Medio-lateral oblique mammogram of the right breast. 43 y/o patient.
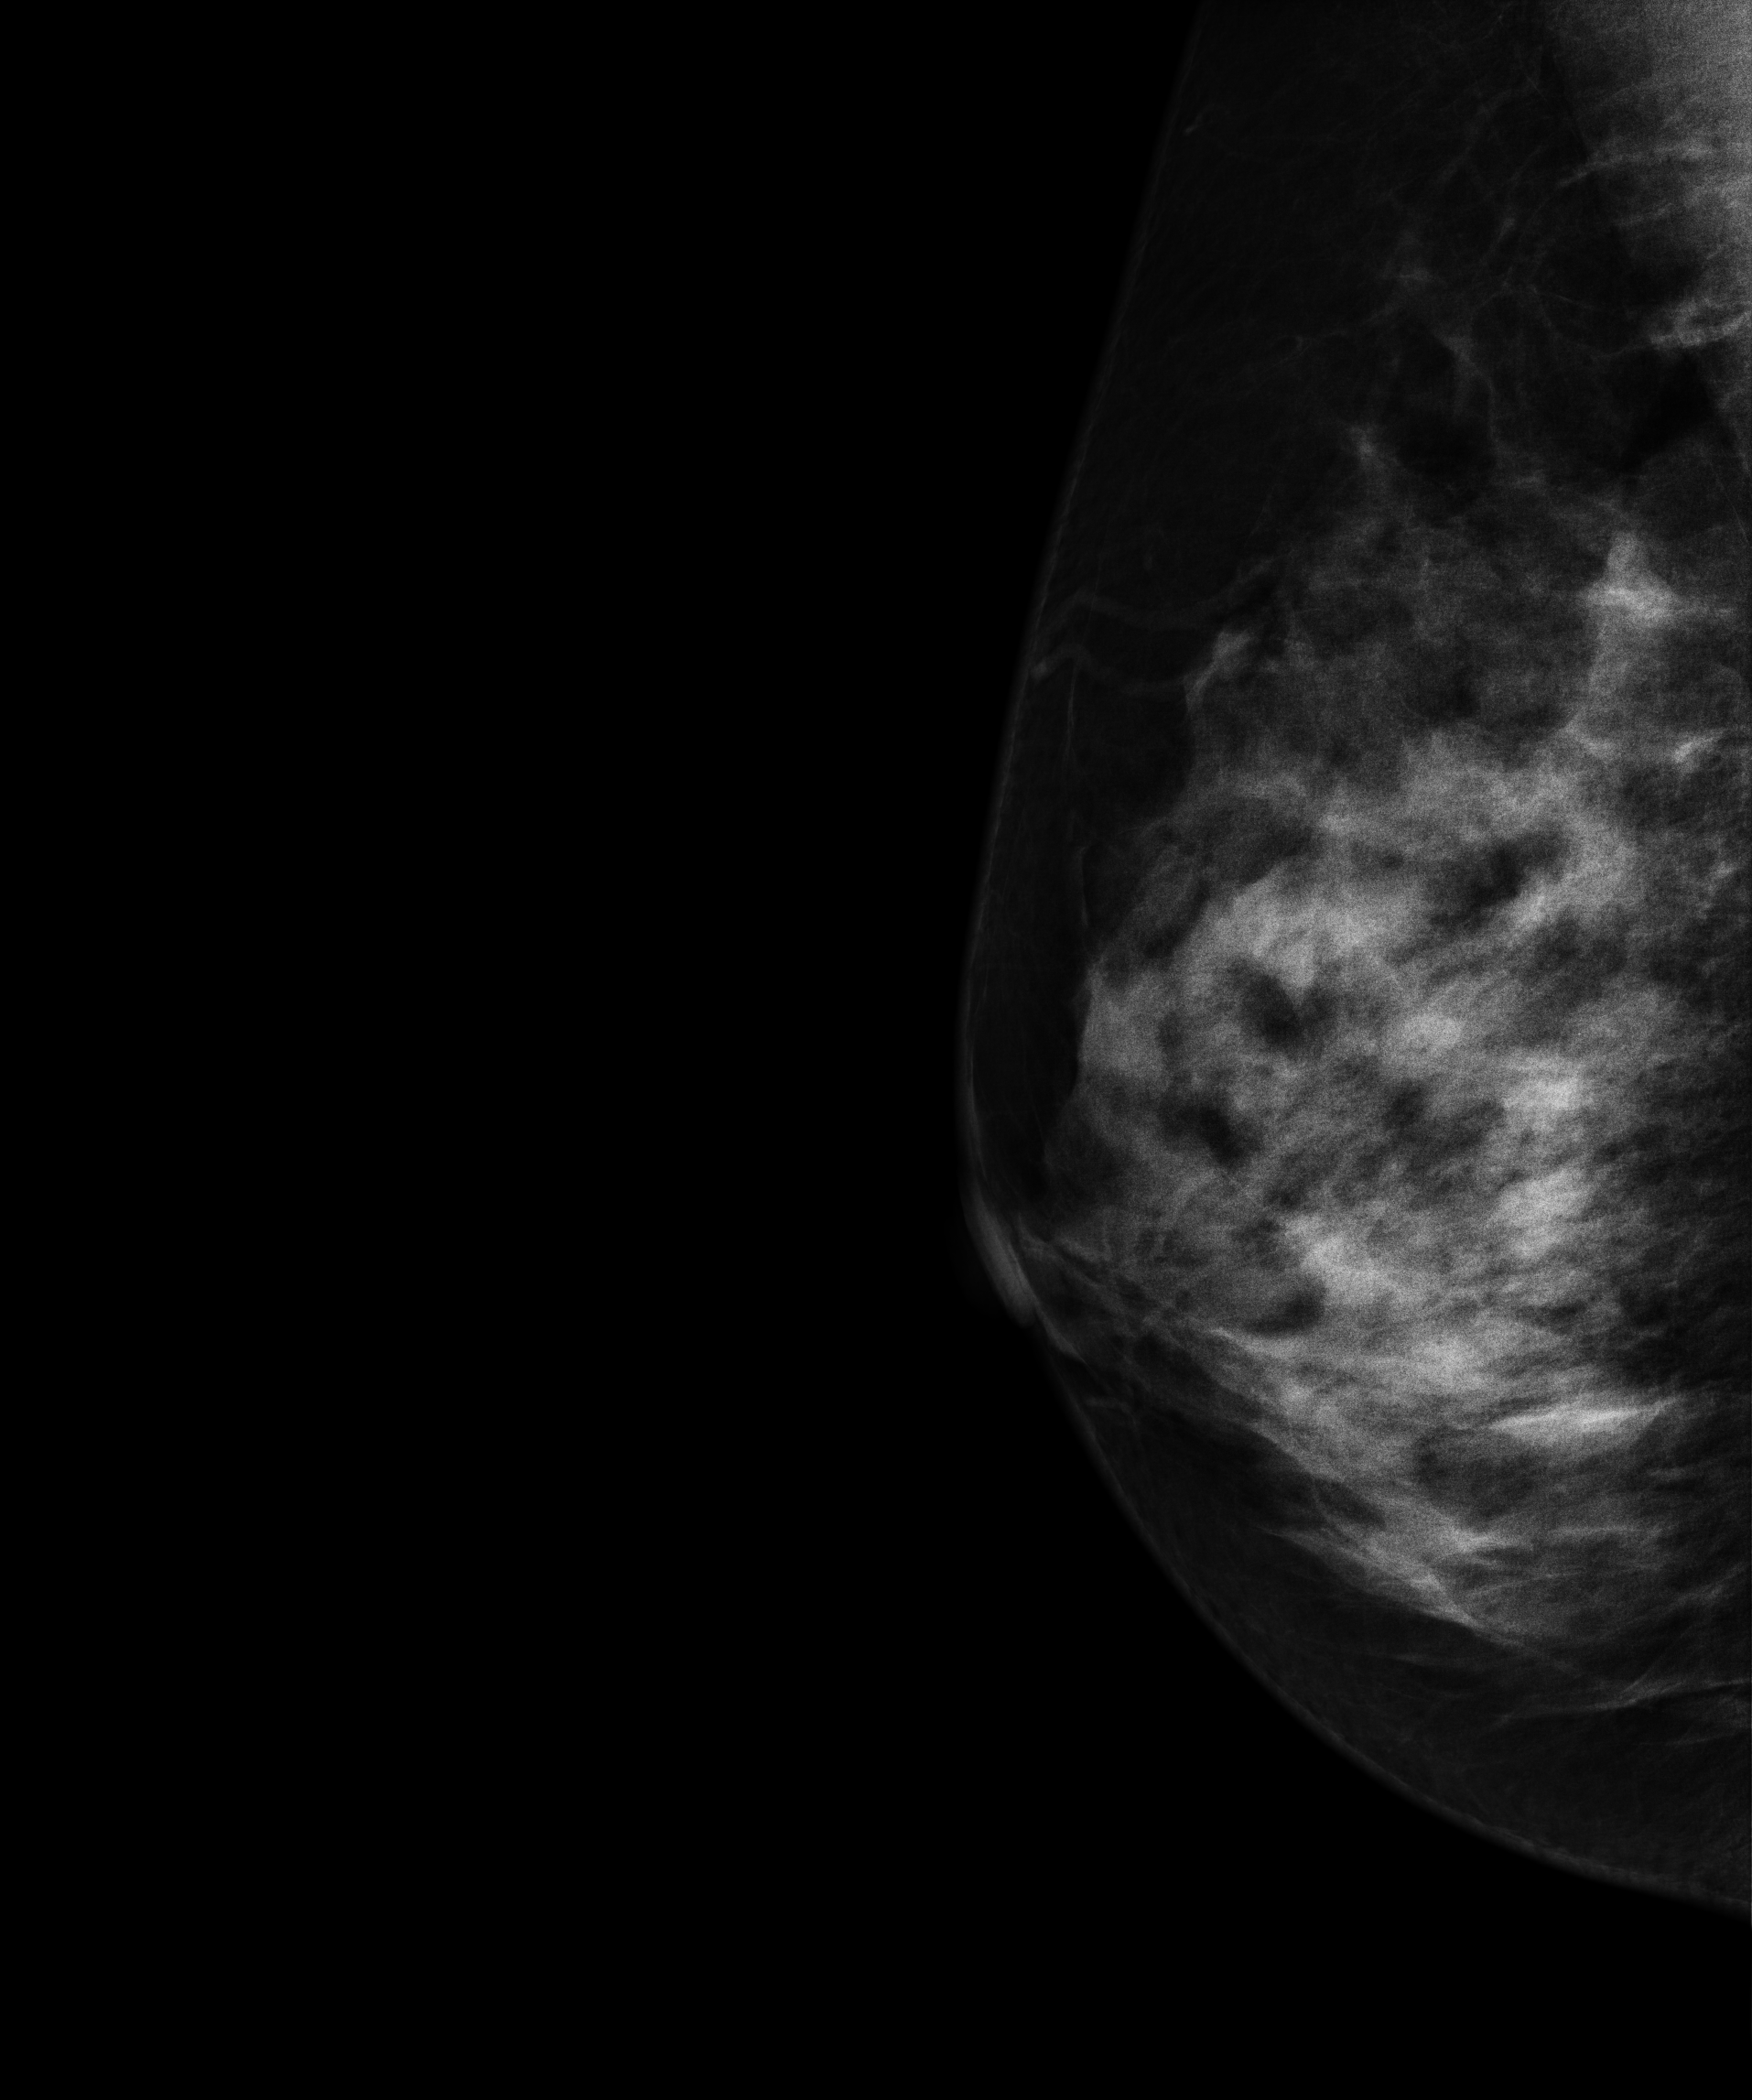
Contralateral breast — no documented abnormality on this side.